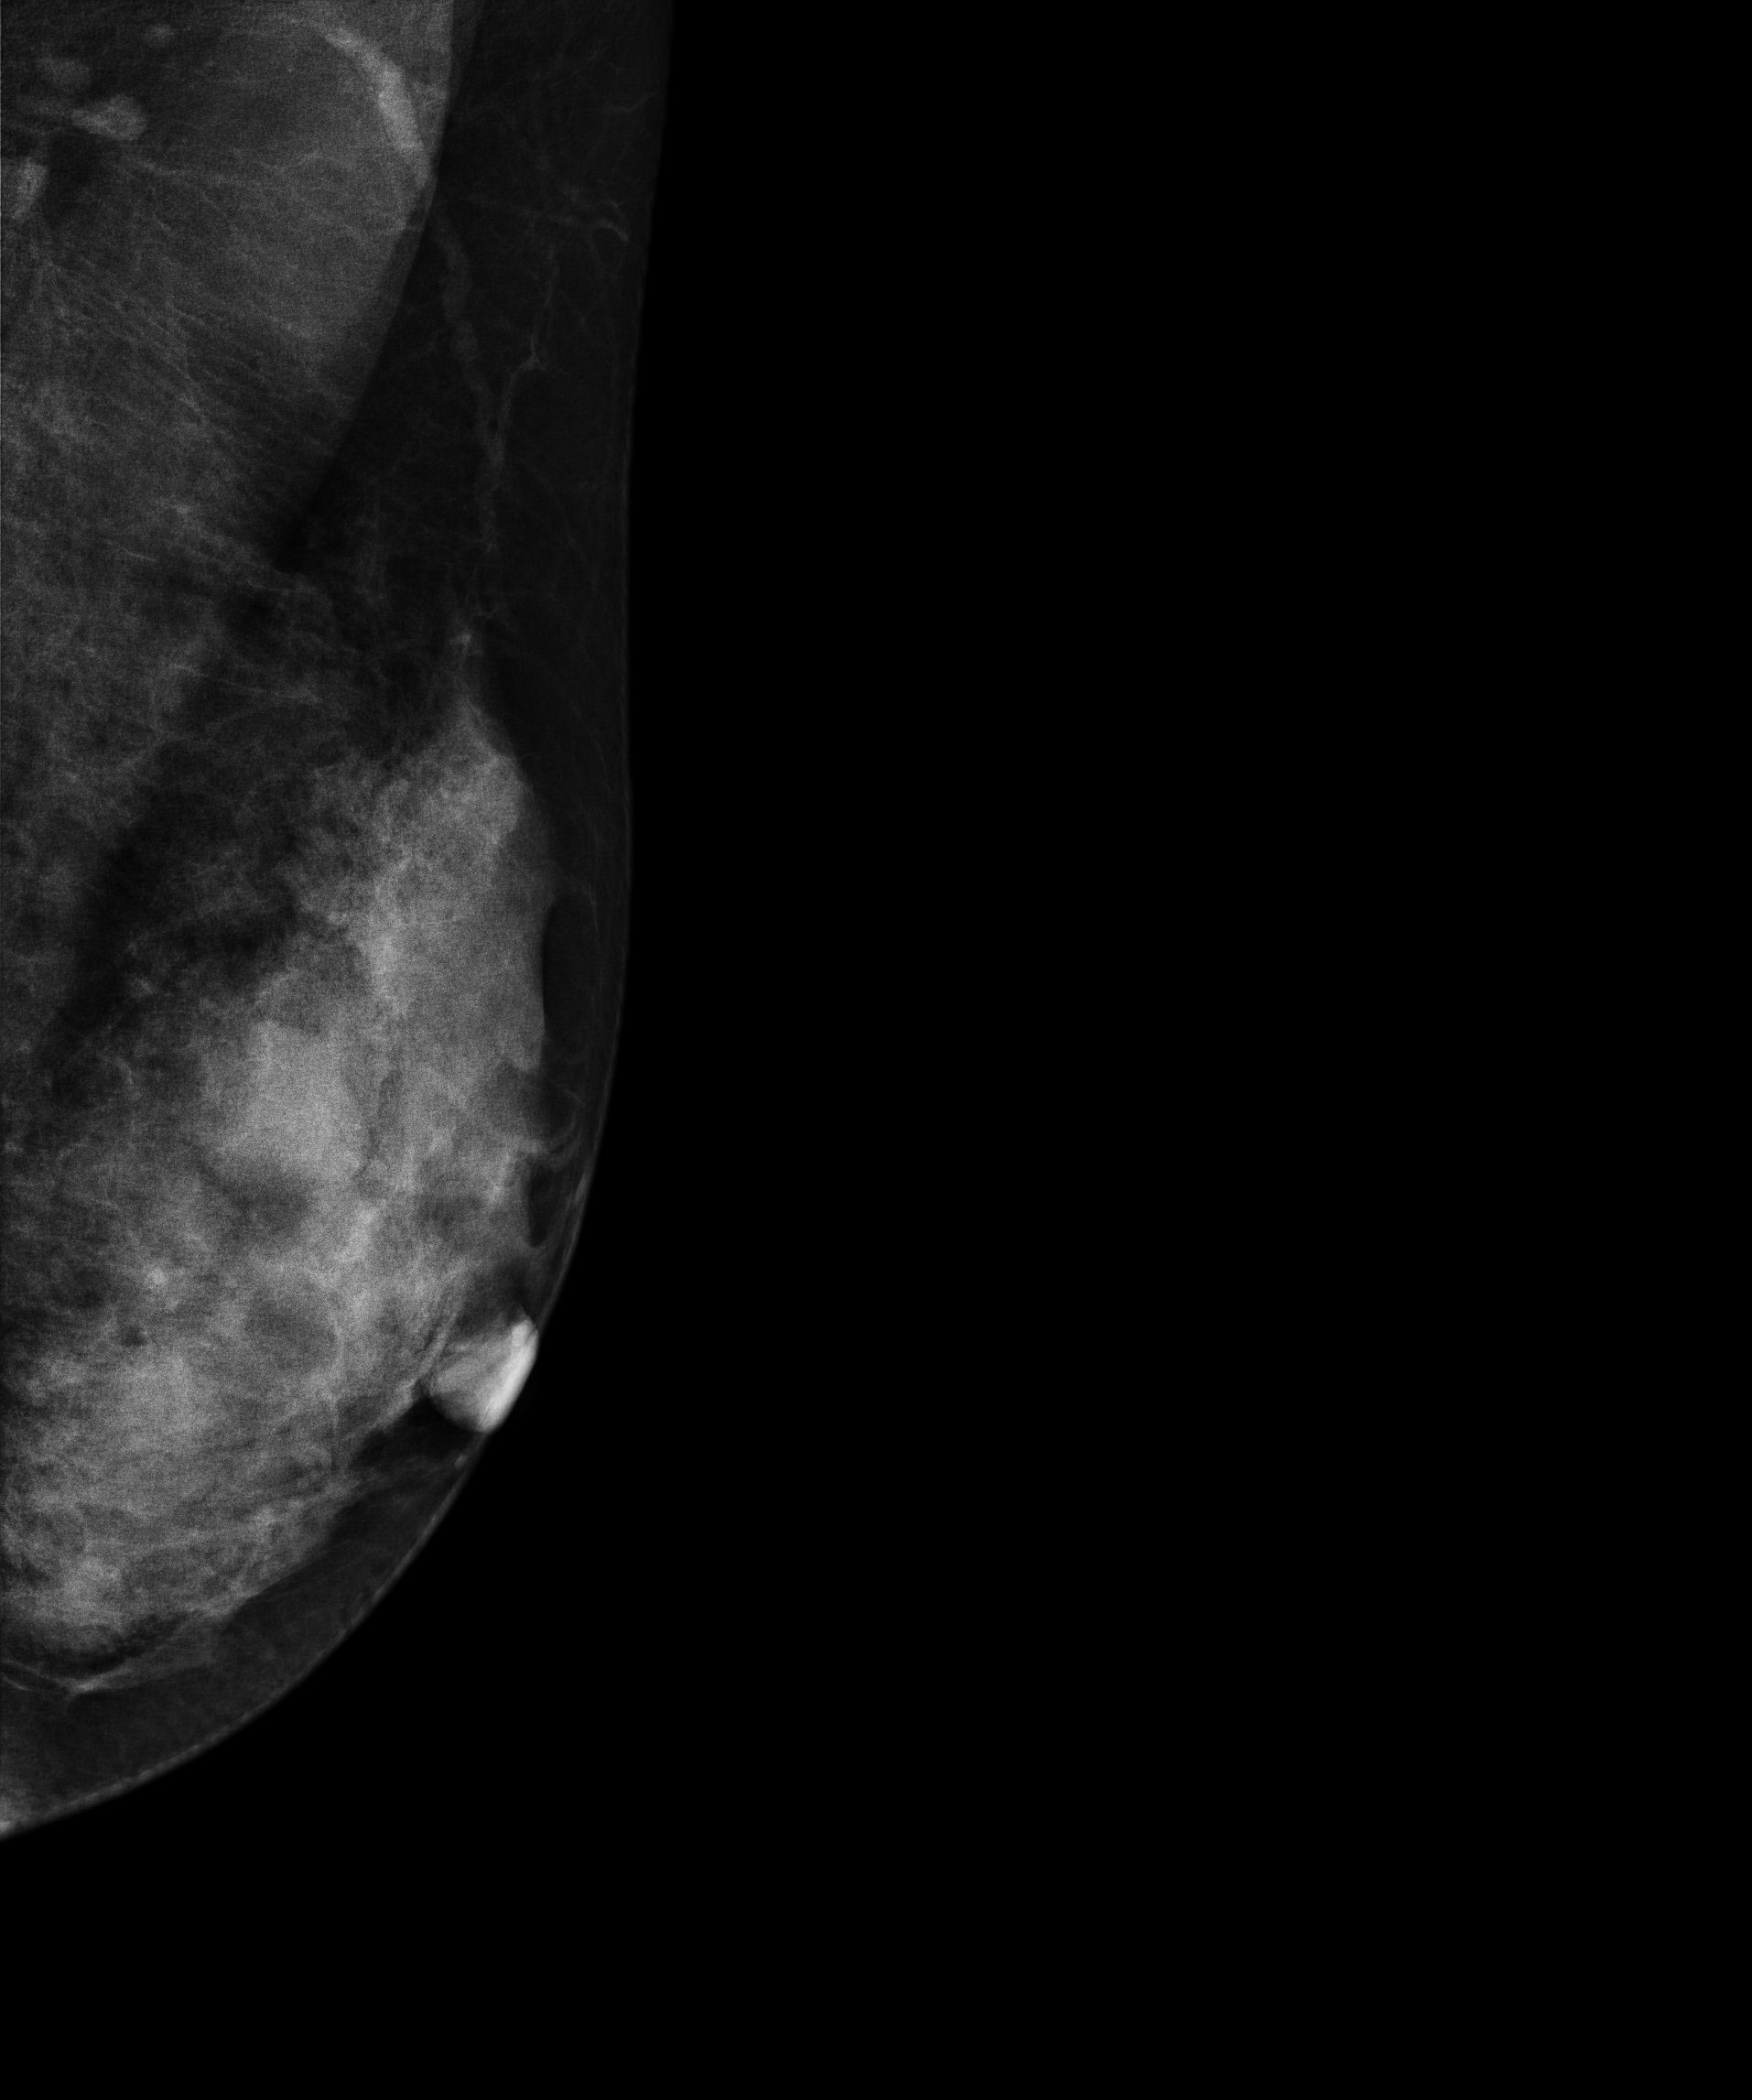
Mammogram, left breast, medio-lateral oblique view. 41 y/o patient.
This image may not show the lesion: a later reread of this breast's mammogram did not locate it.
This breast has a mass, biopsy-confirmed benign.